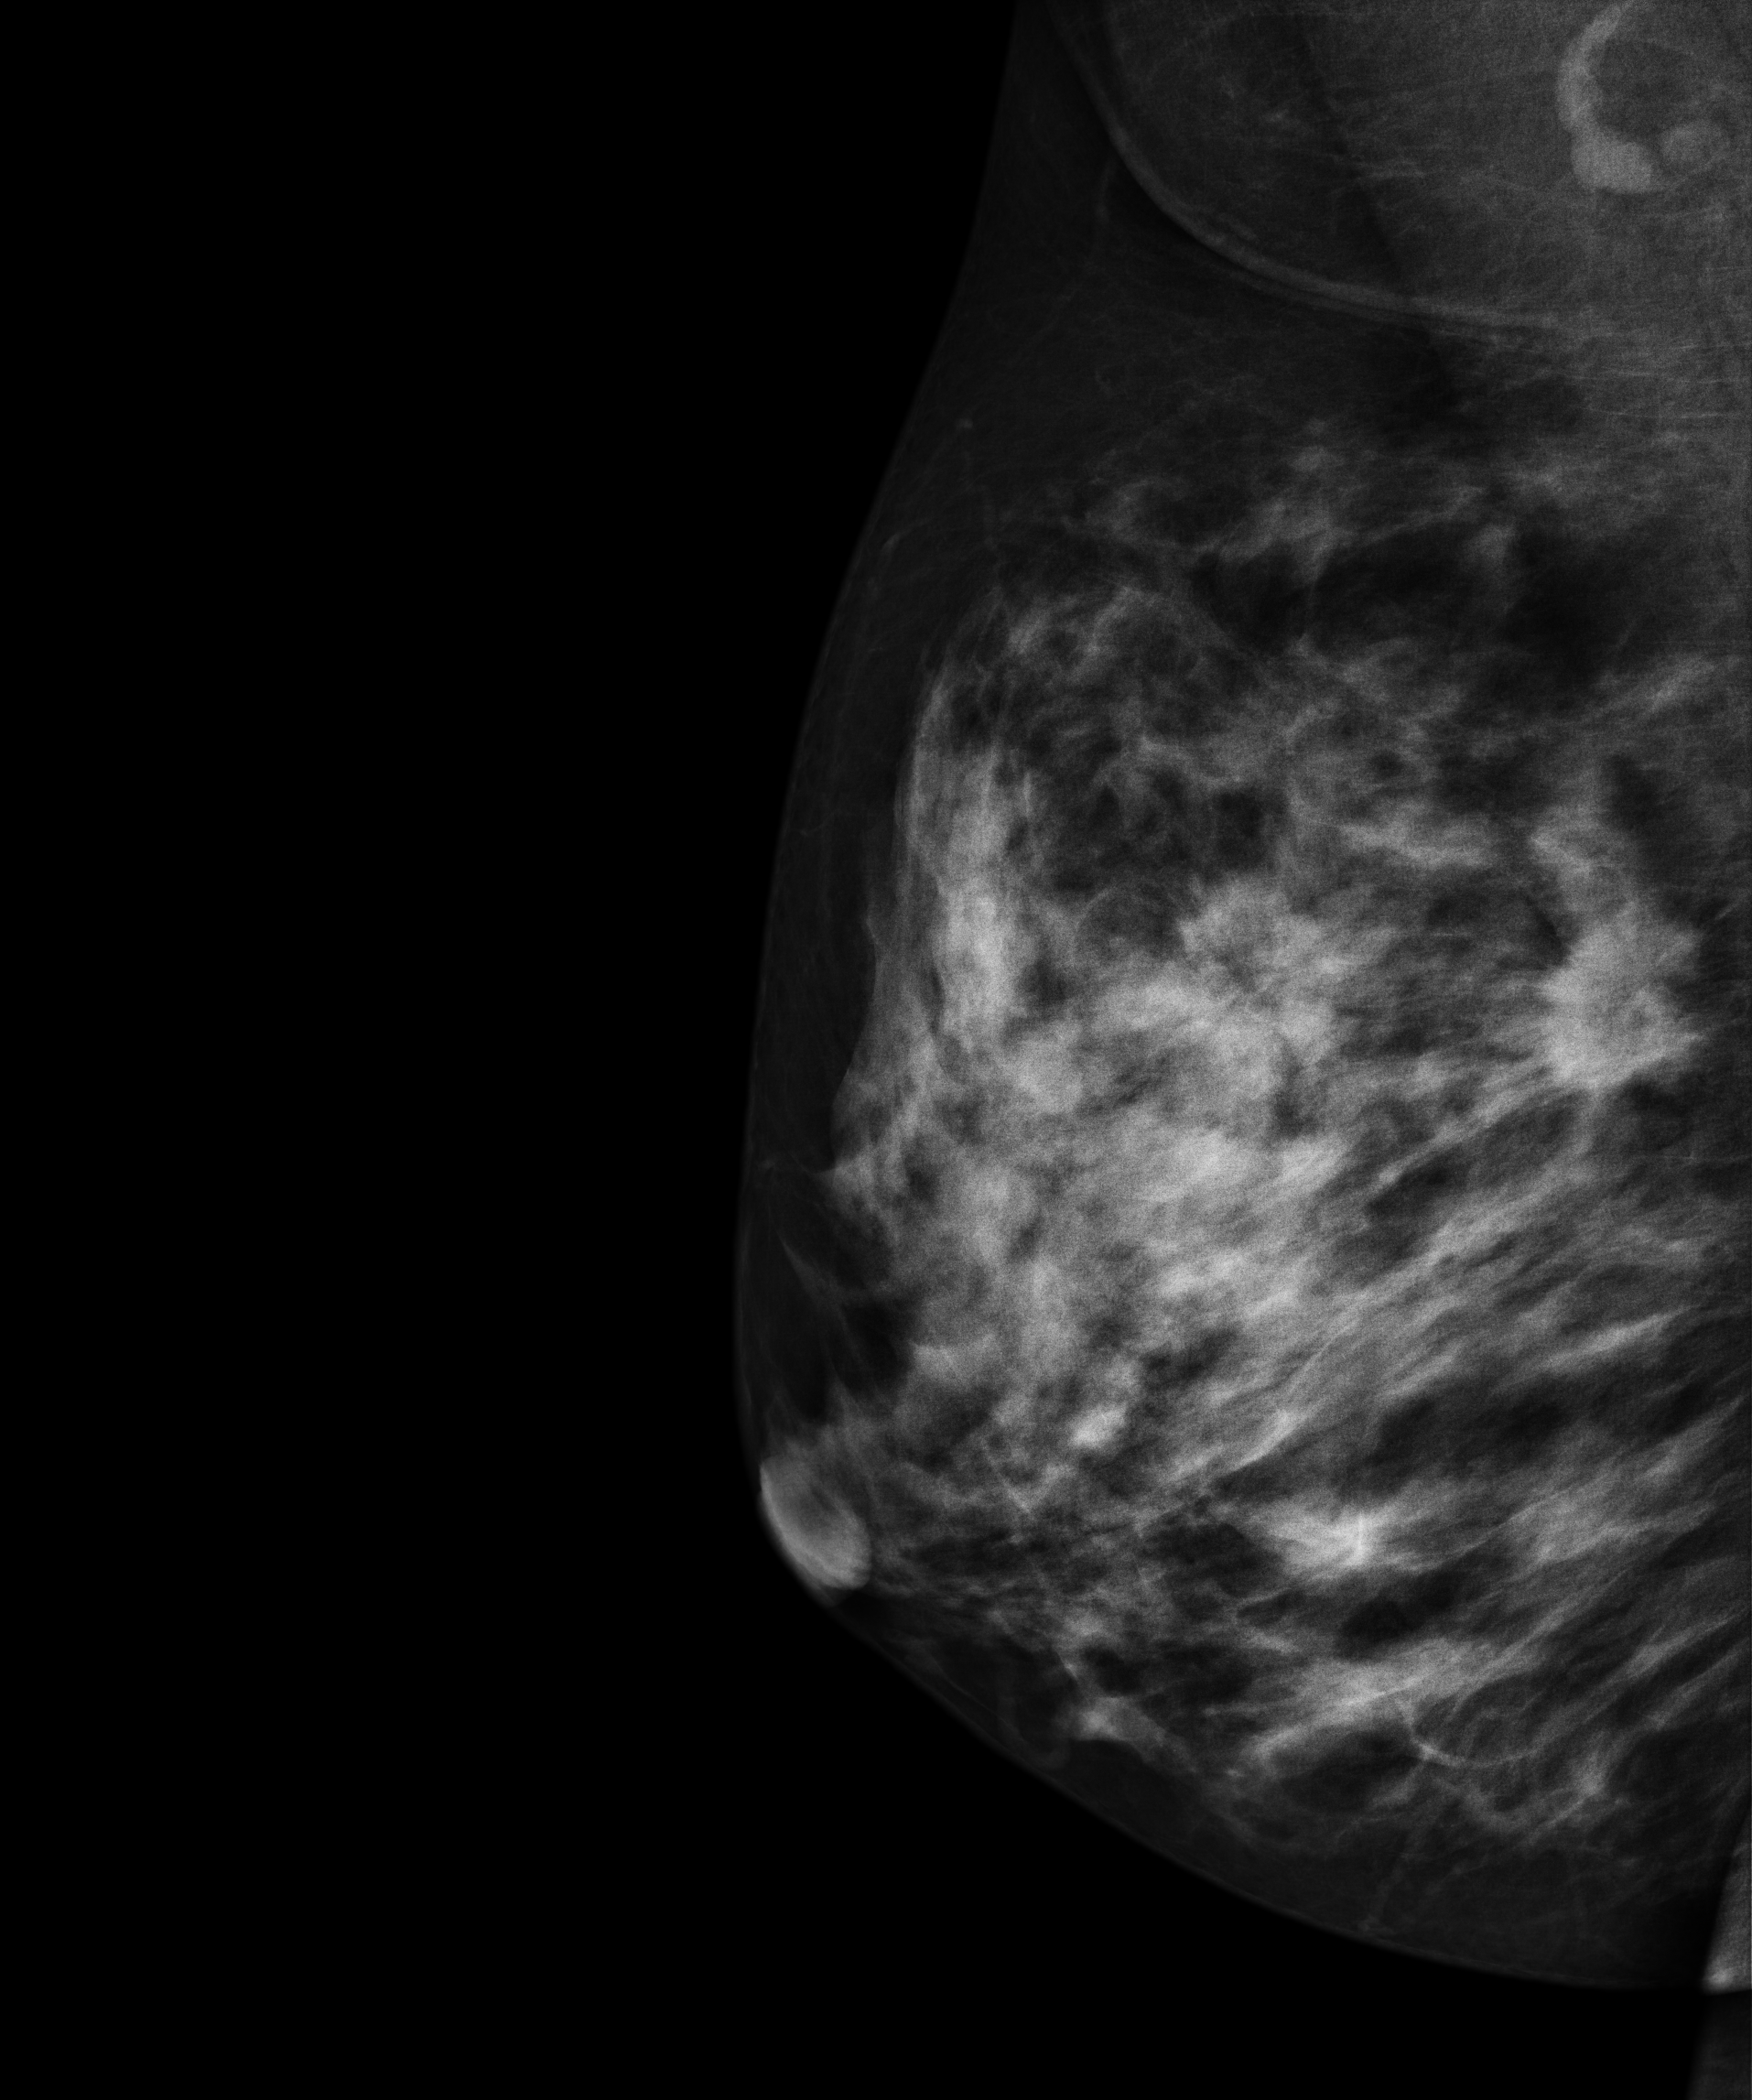
Mammogram, right breast, medio-lateral oblique view. 50-year-old patient.
This breast has a mass, pathology-confirmed malignant.